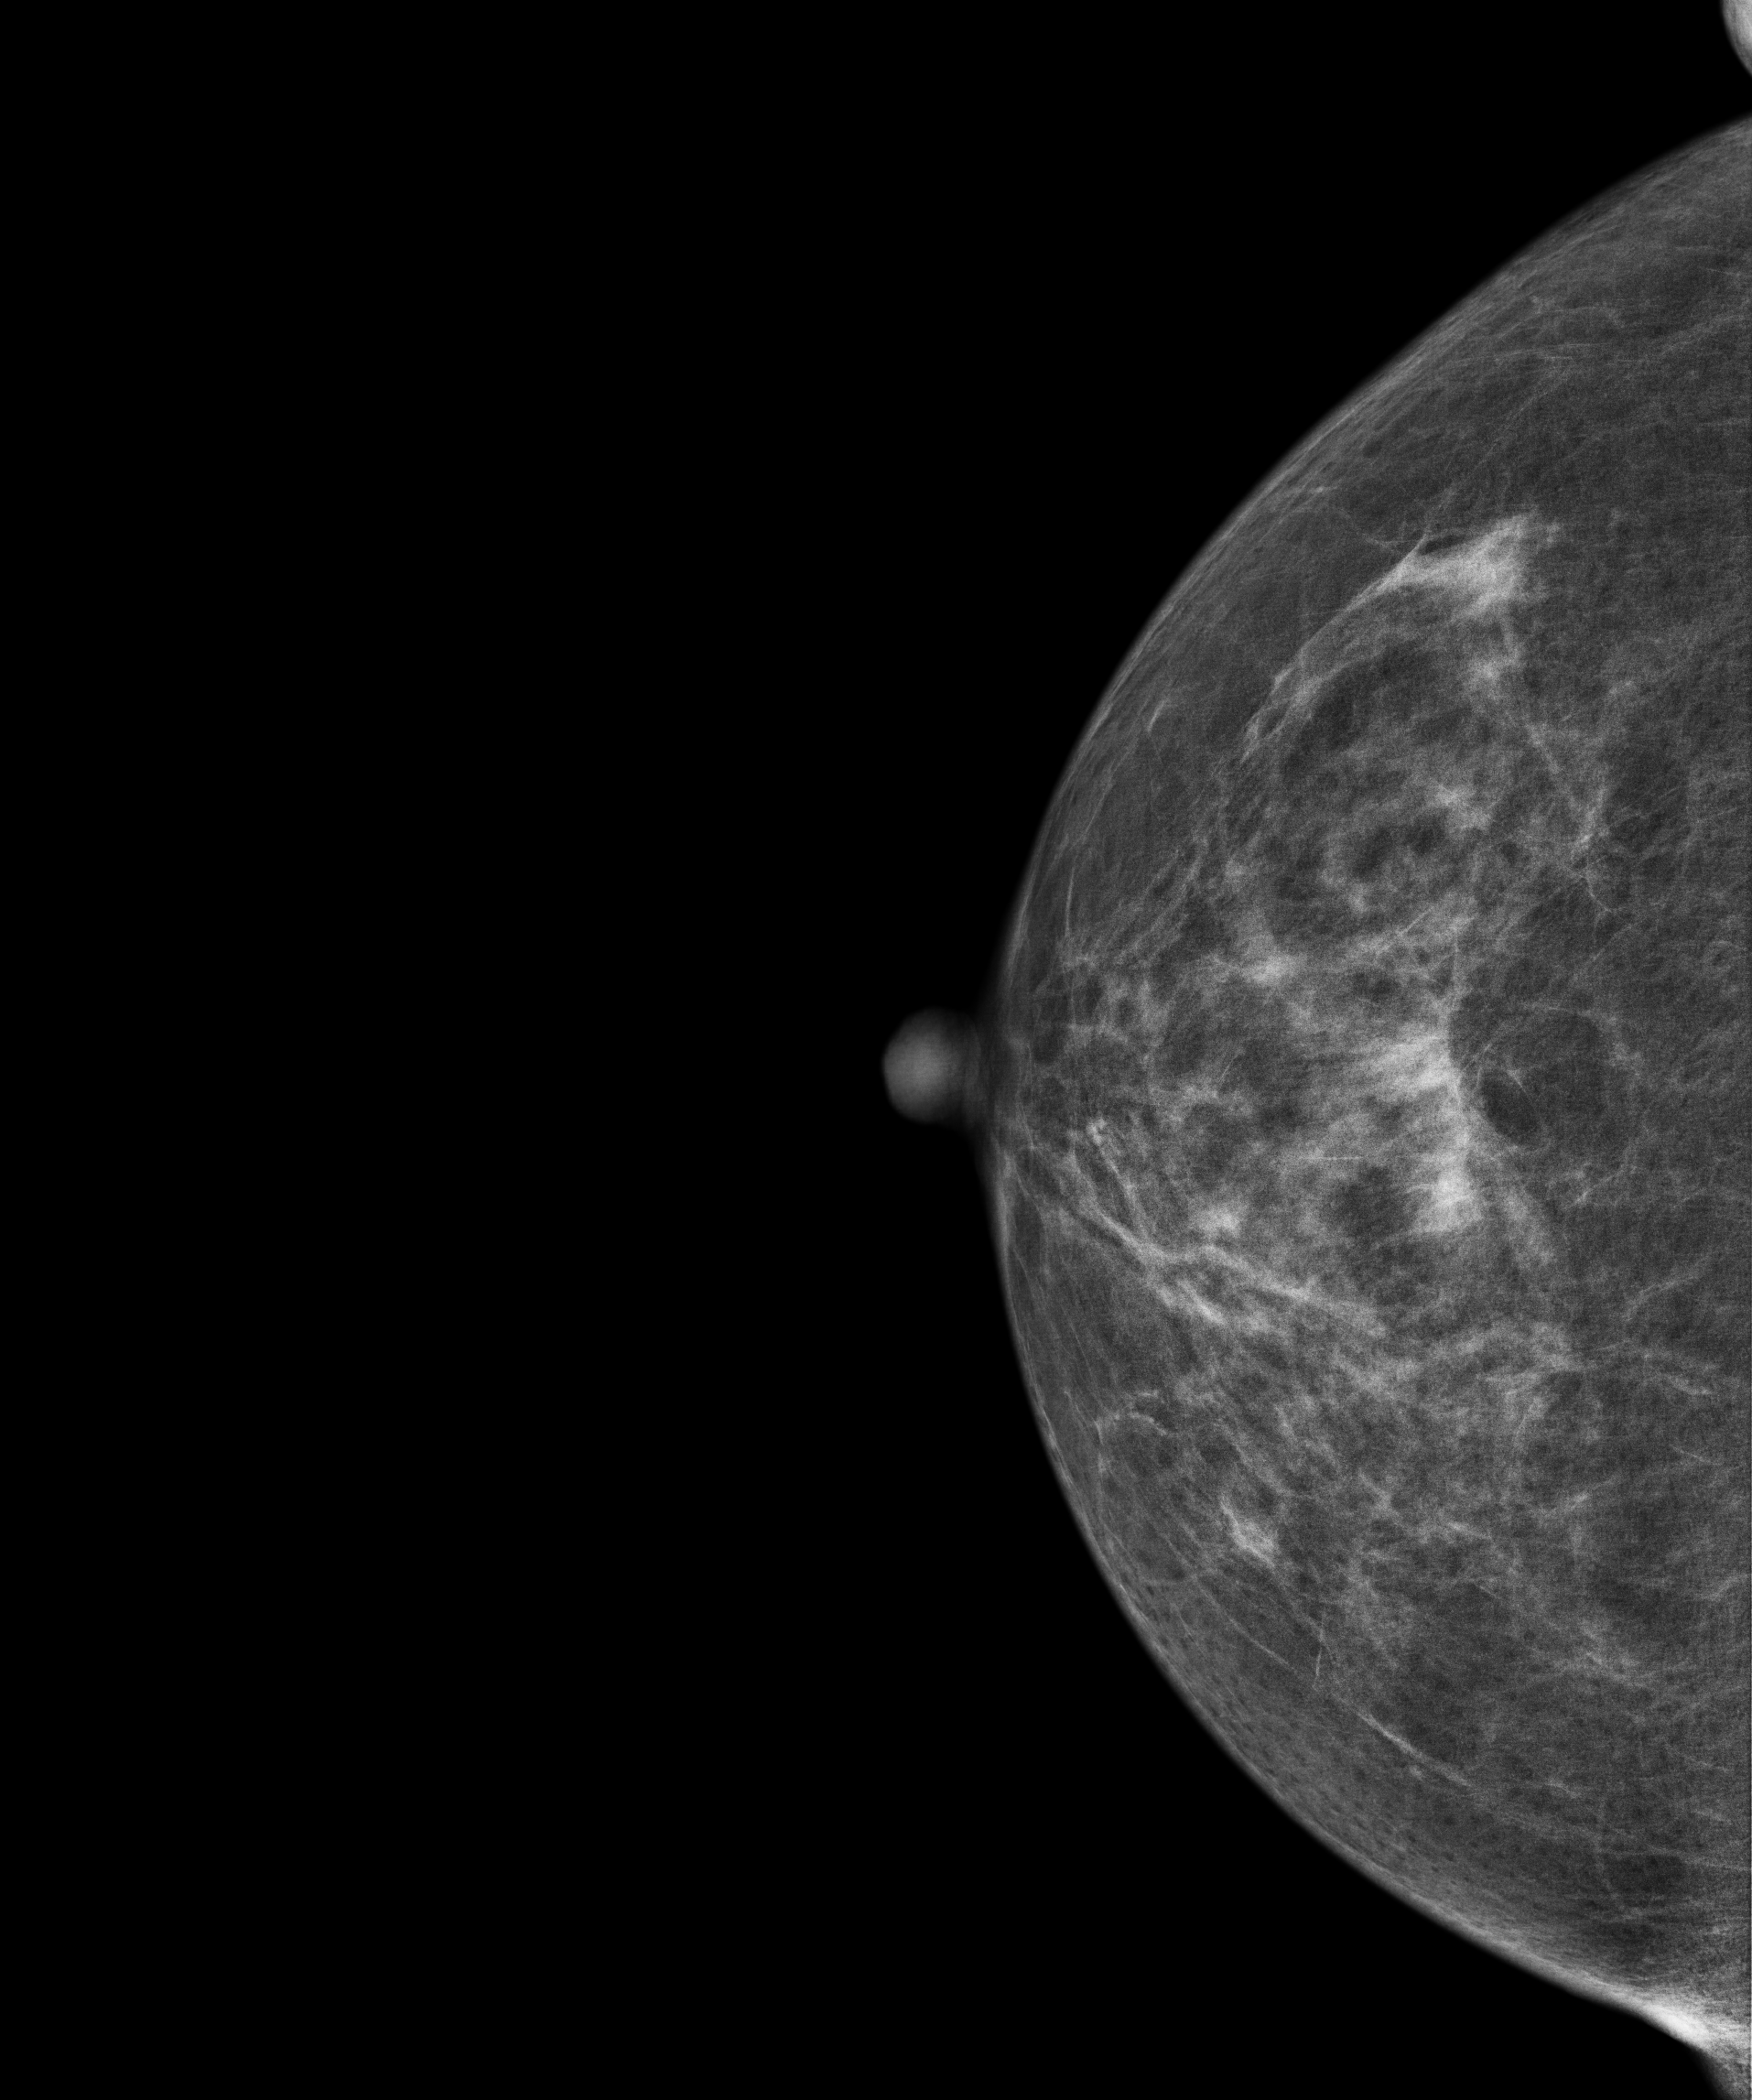
Cranio-caudal mammogram of the right breast. 51 y/o patient.
Contralateral breast — no documented abnormality on this side.